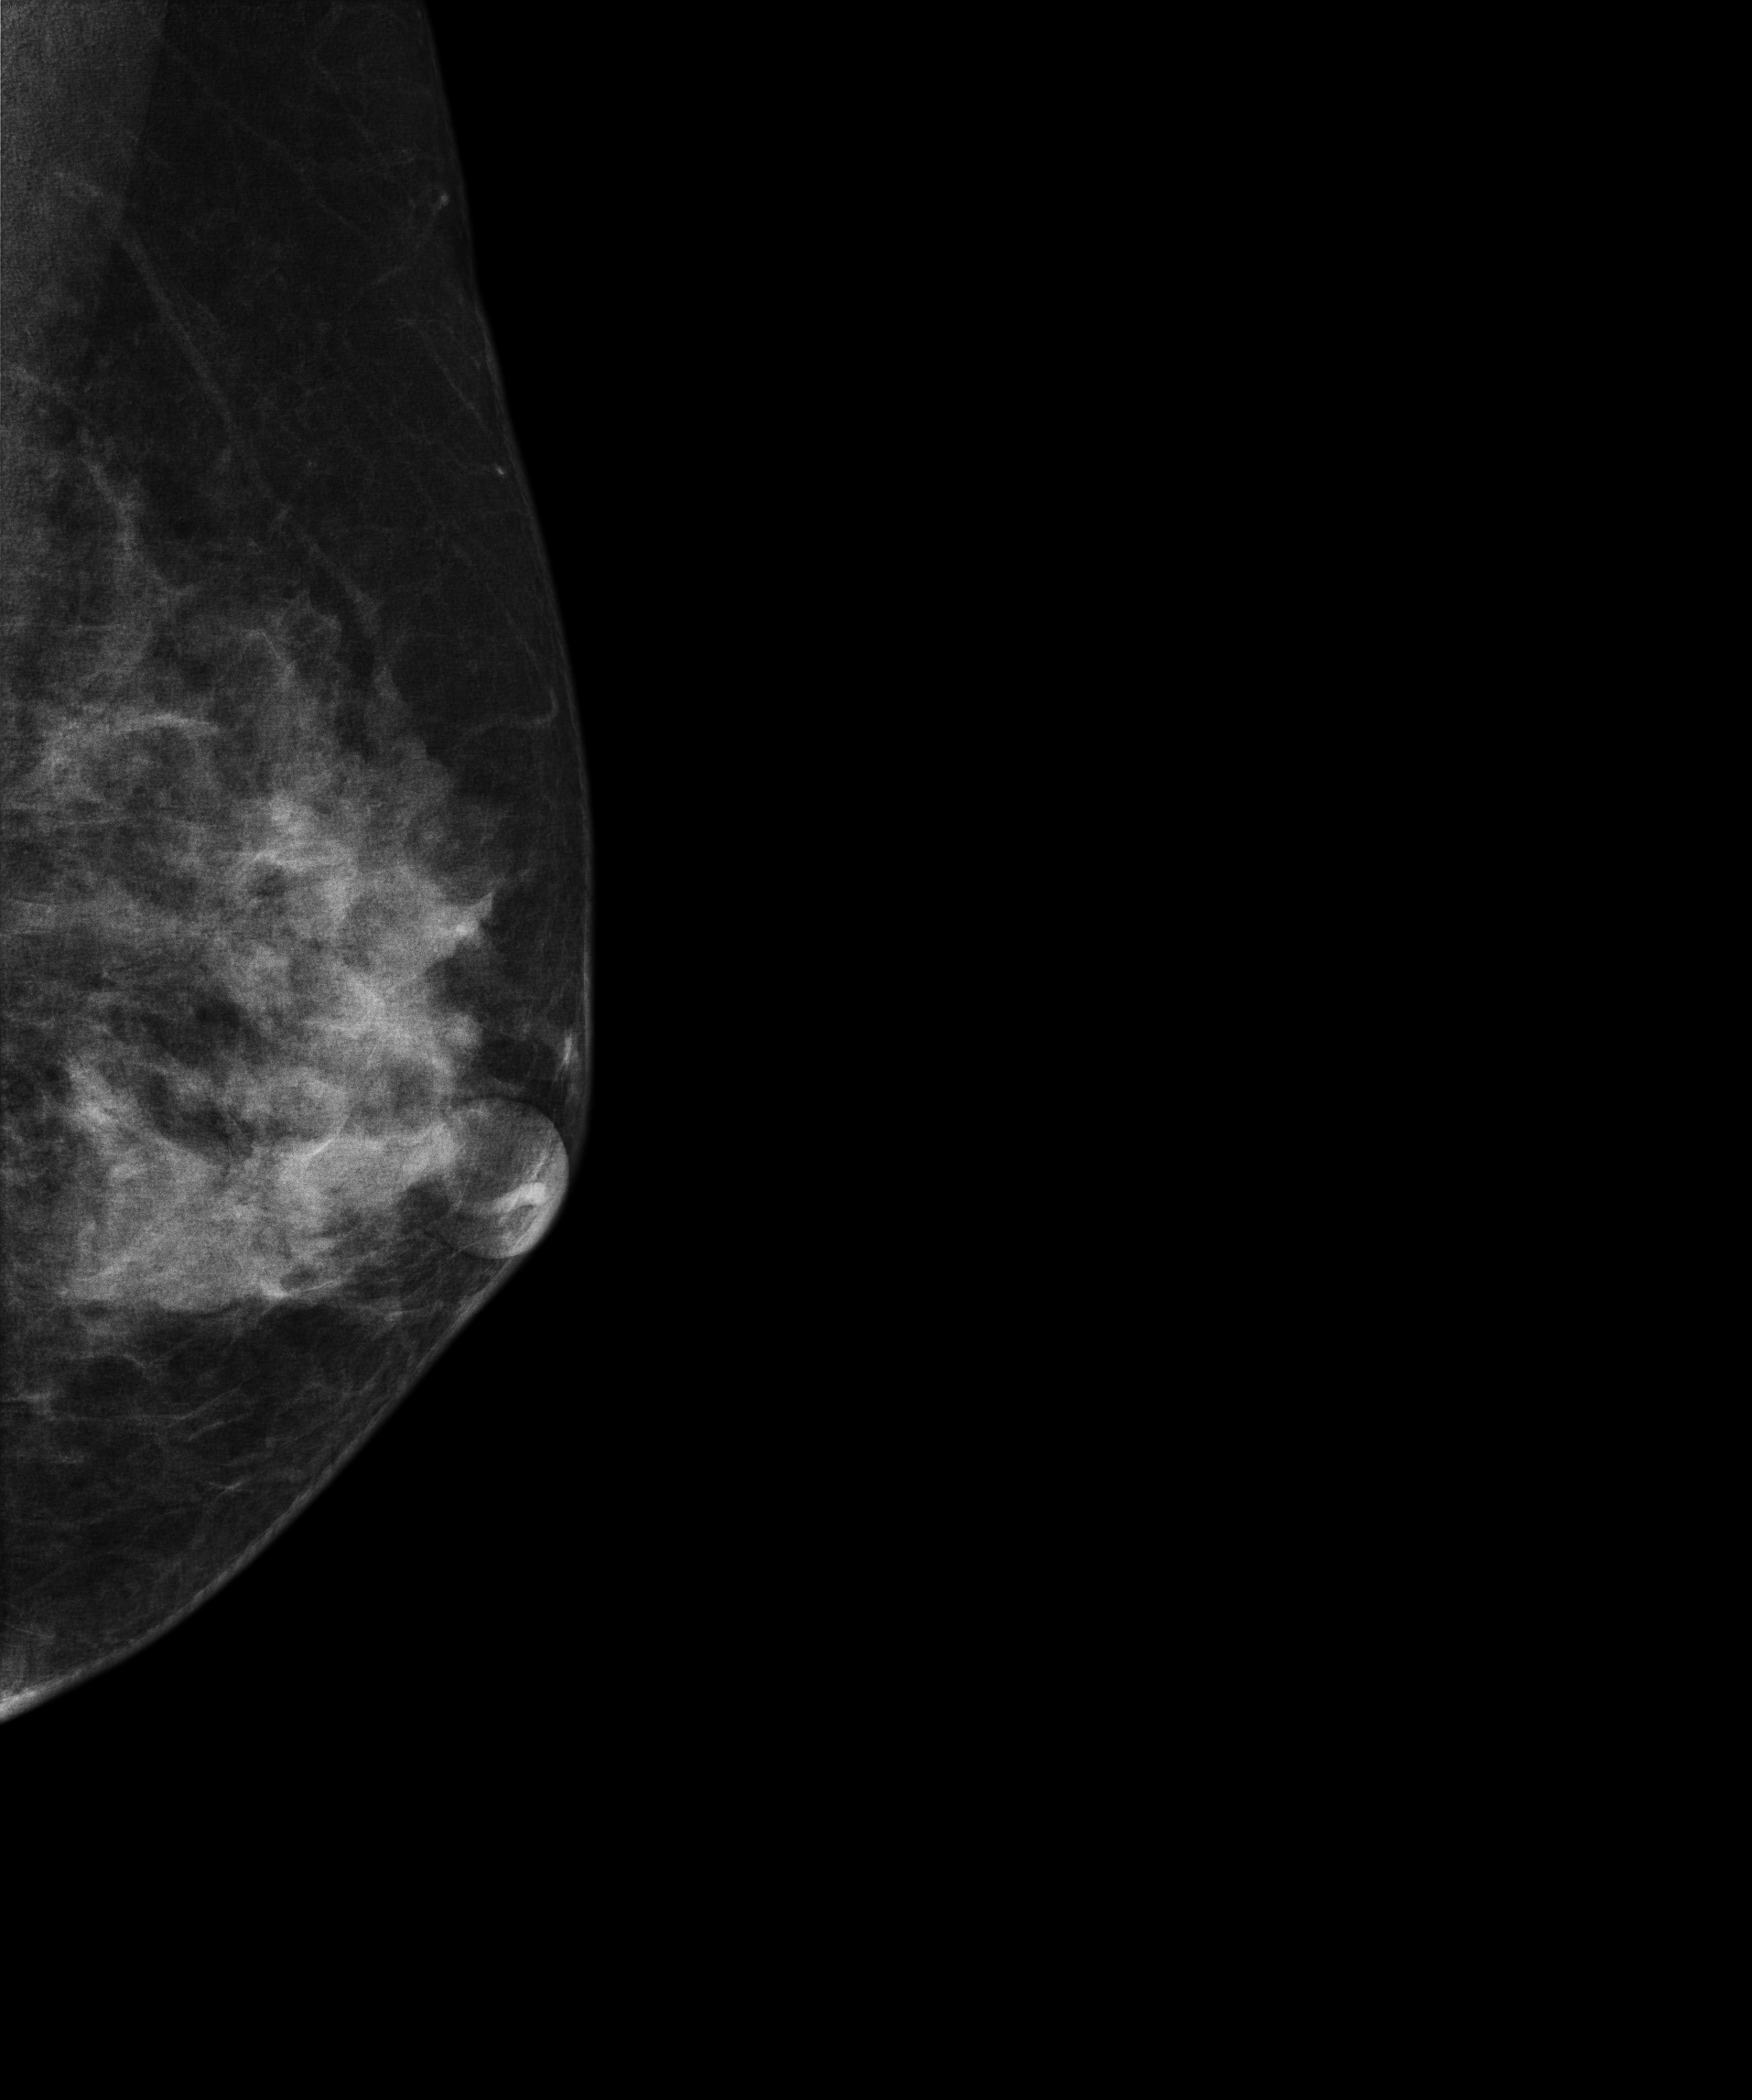
Digital mammography. Left breast, MLO projection. Patient age 43.
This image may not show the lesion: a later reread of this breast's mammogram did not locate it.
This breast has a mass, pathology-confirmed benign.